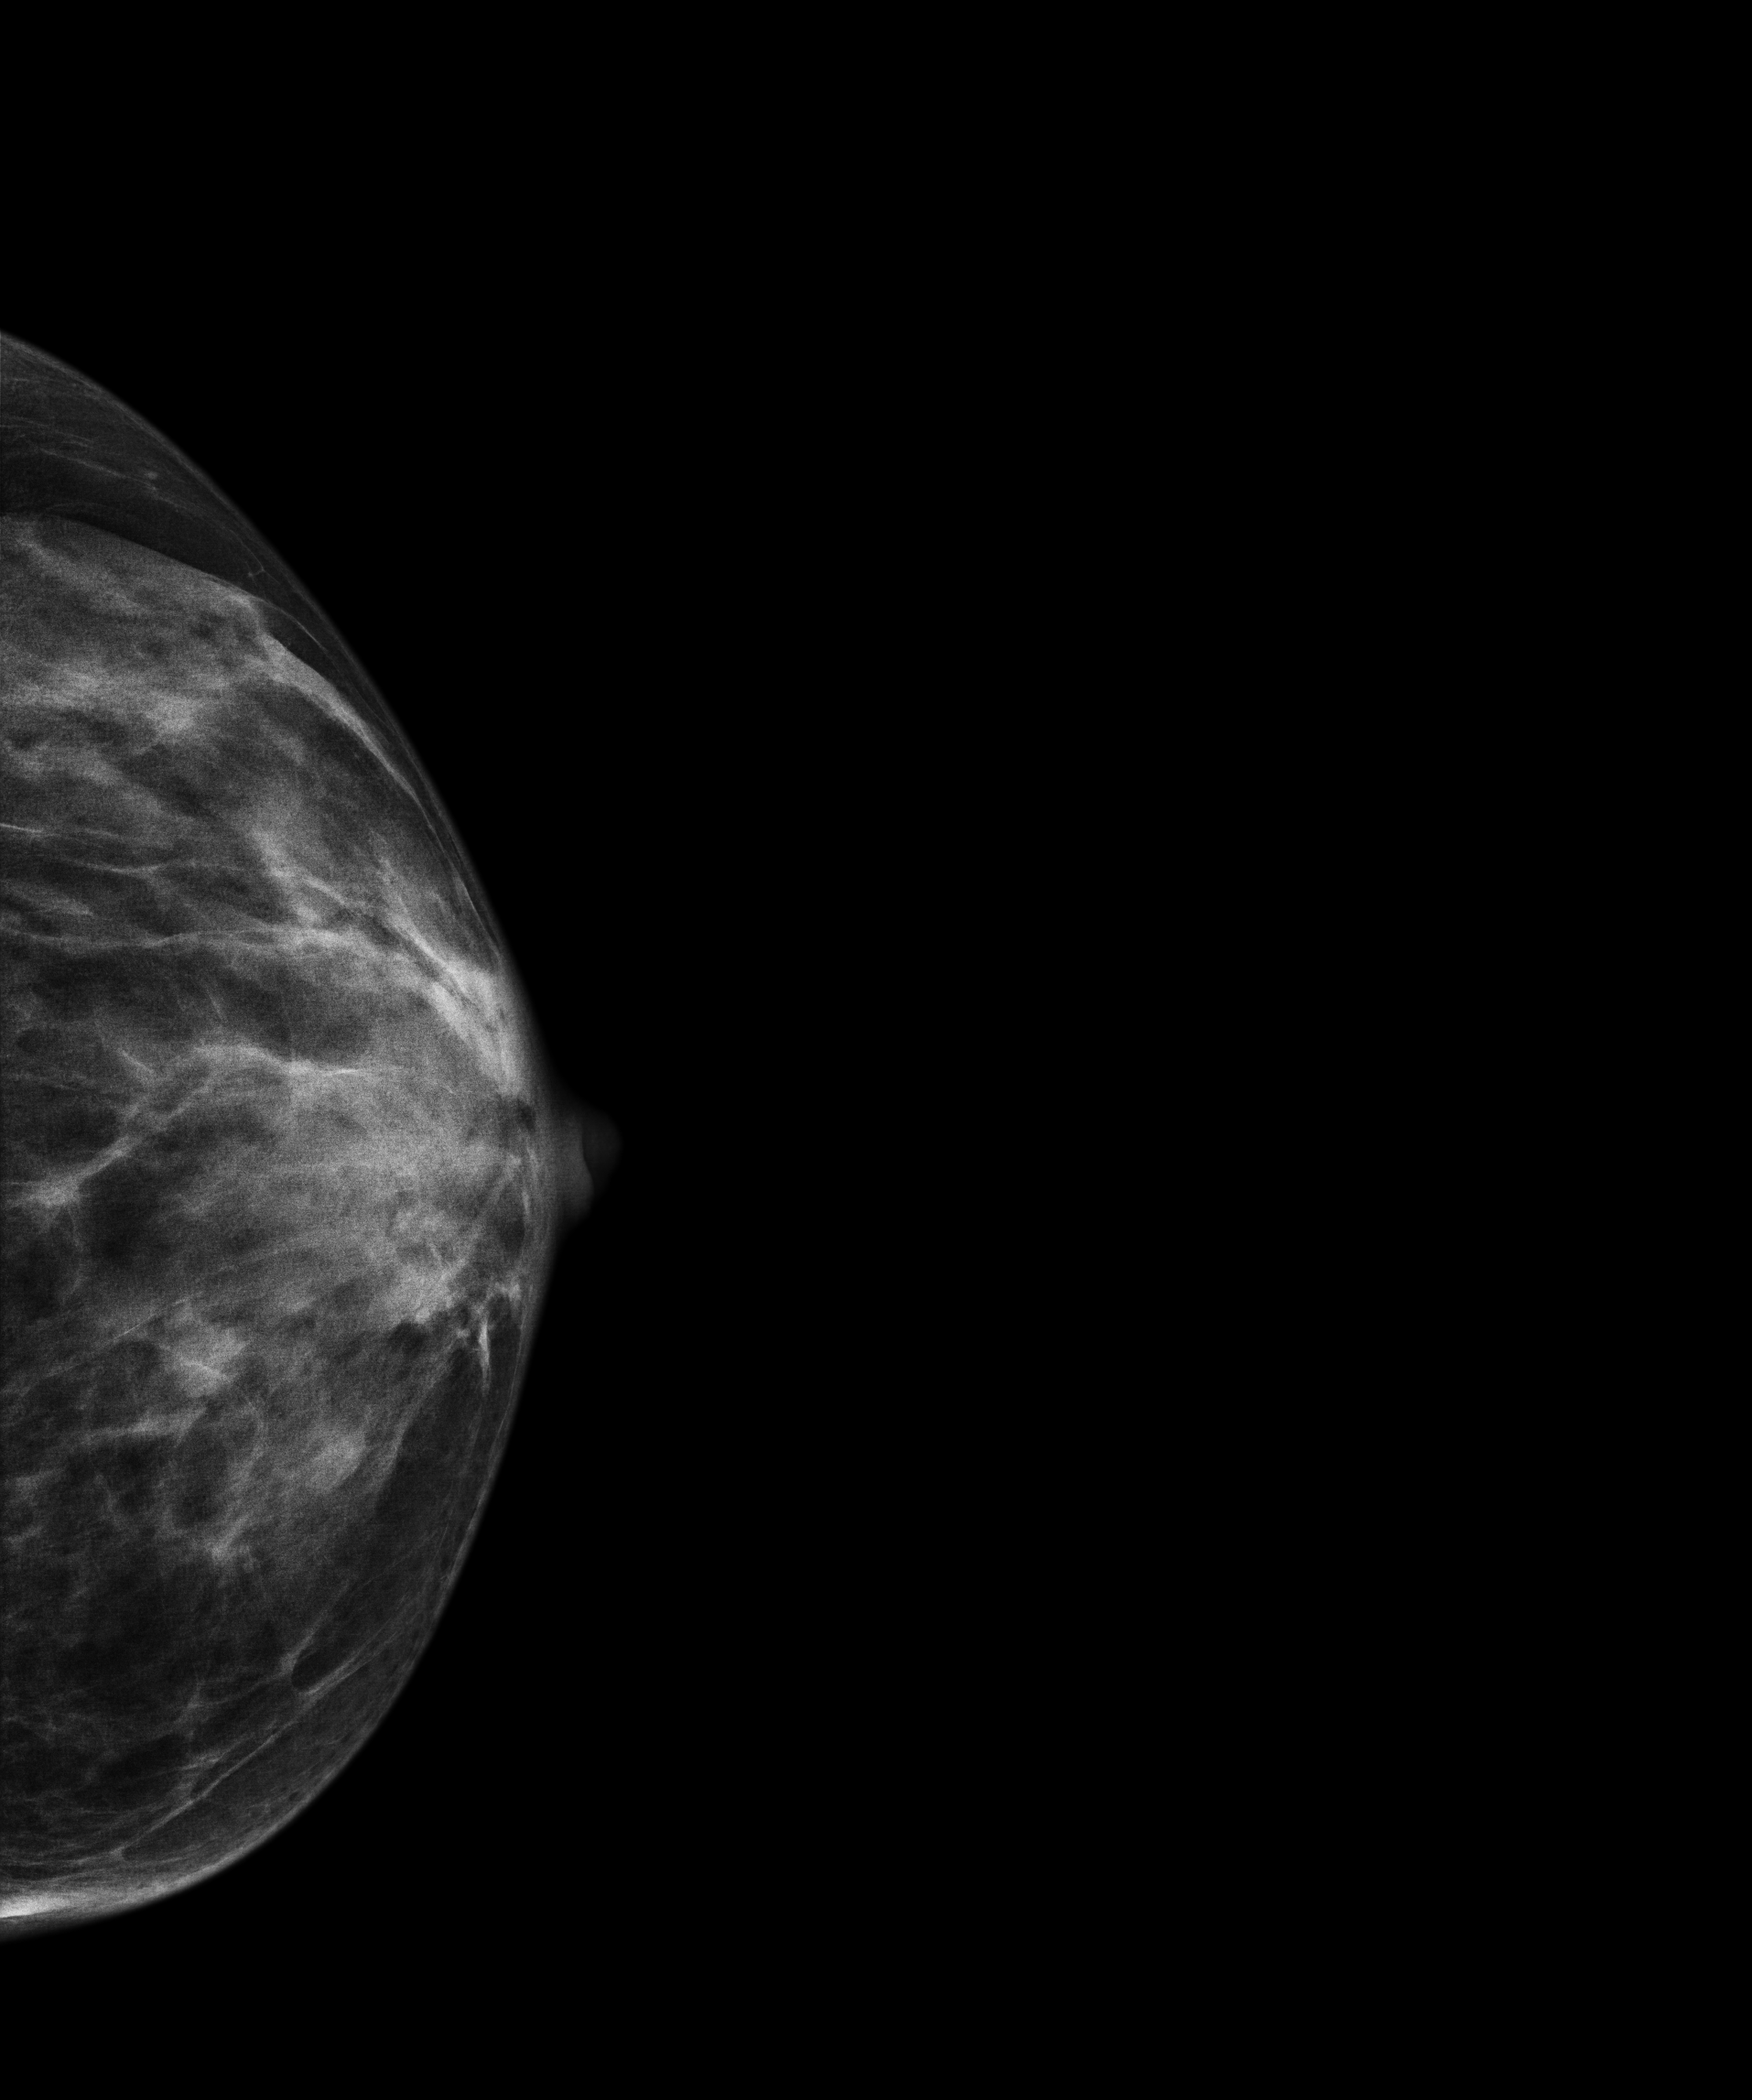
Mammogram — left cranio-caudal. 49-year-old patient.
Contralateral breast — no documented abnormality on this side.